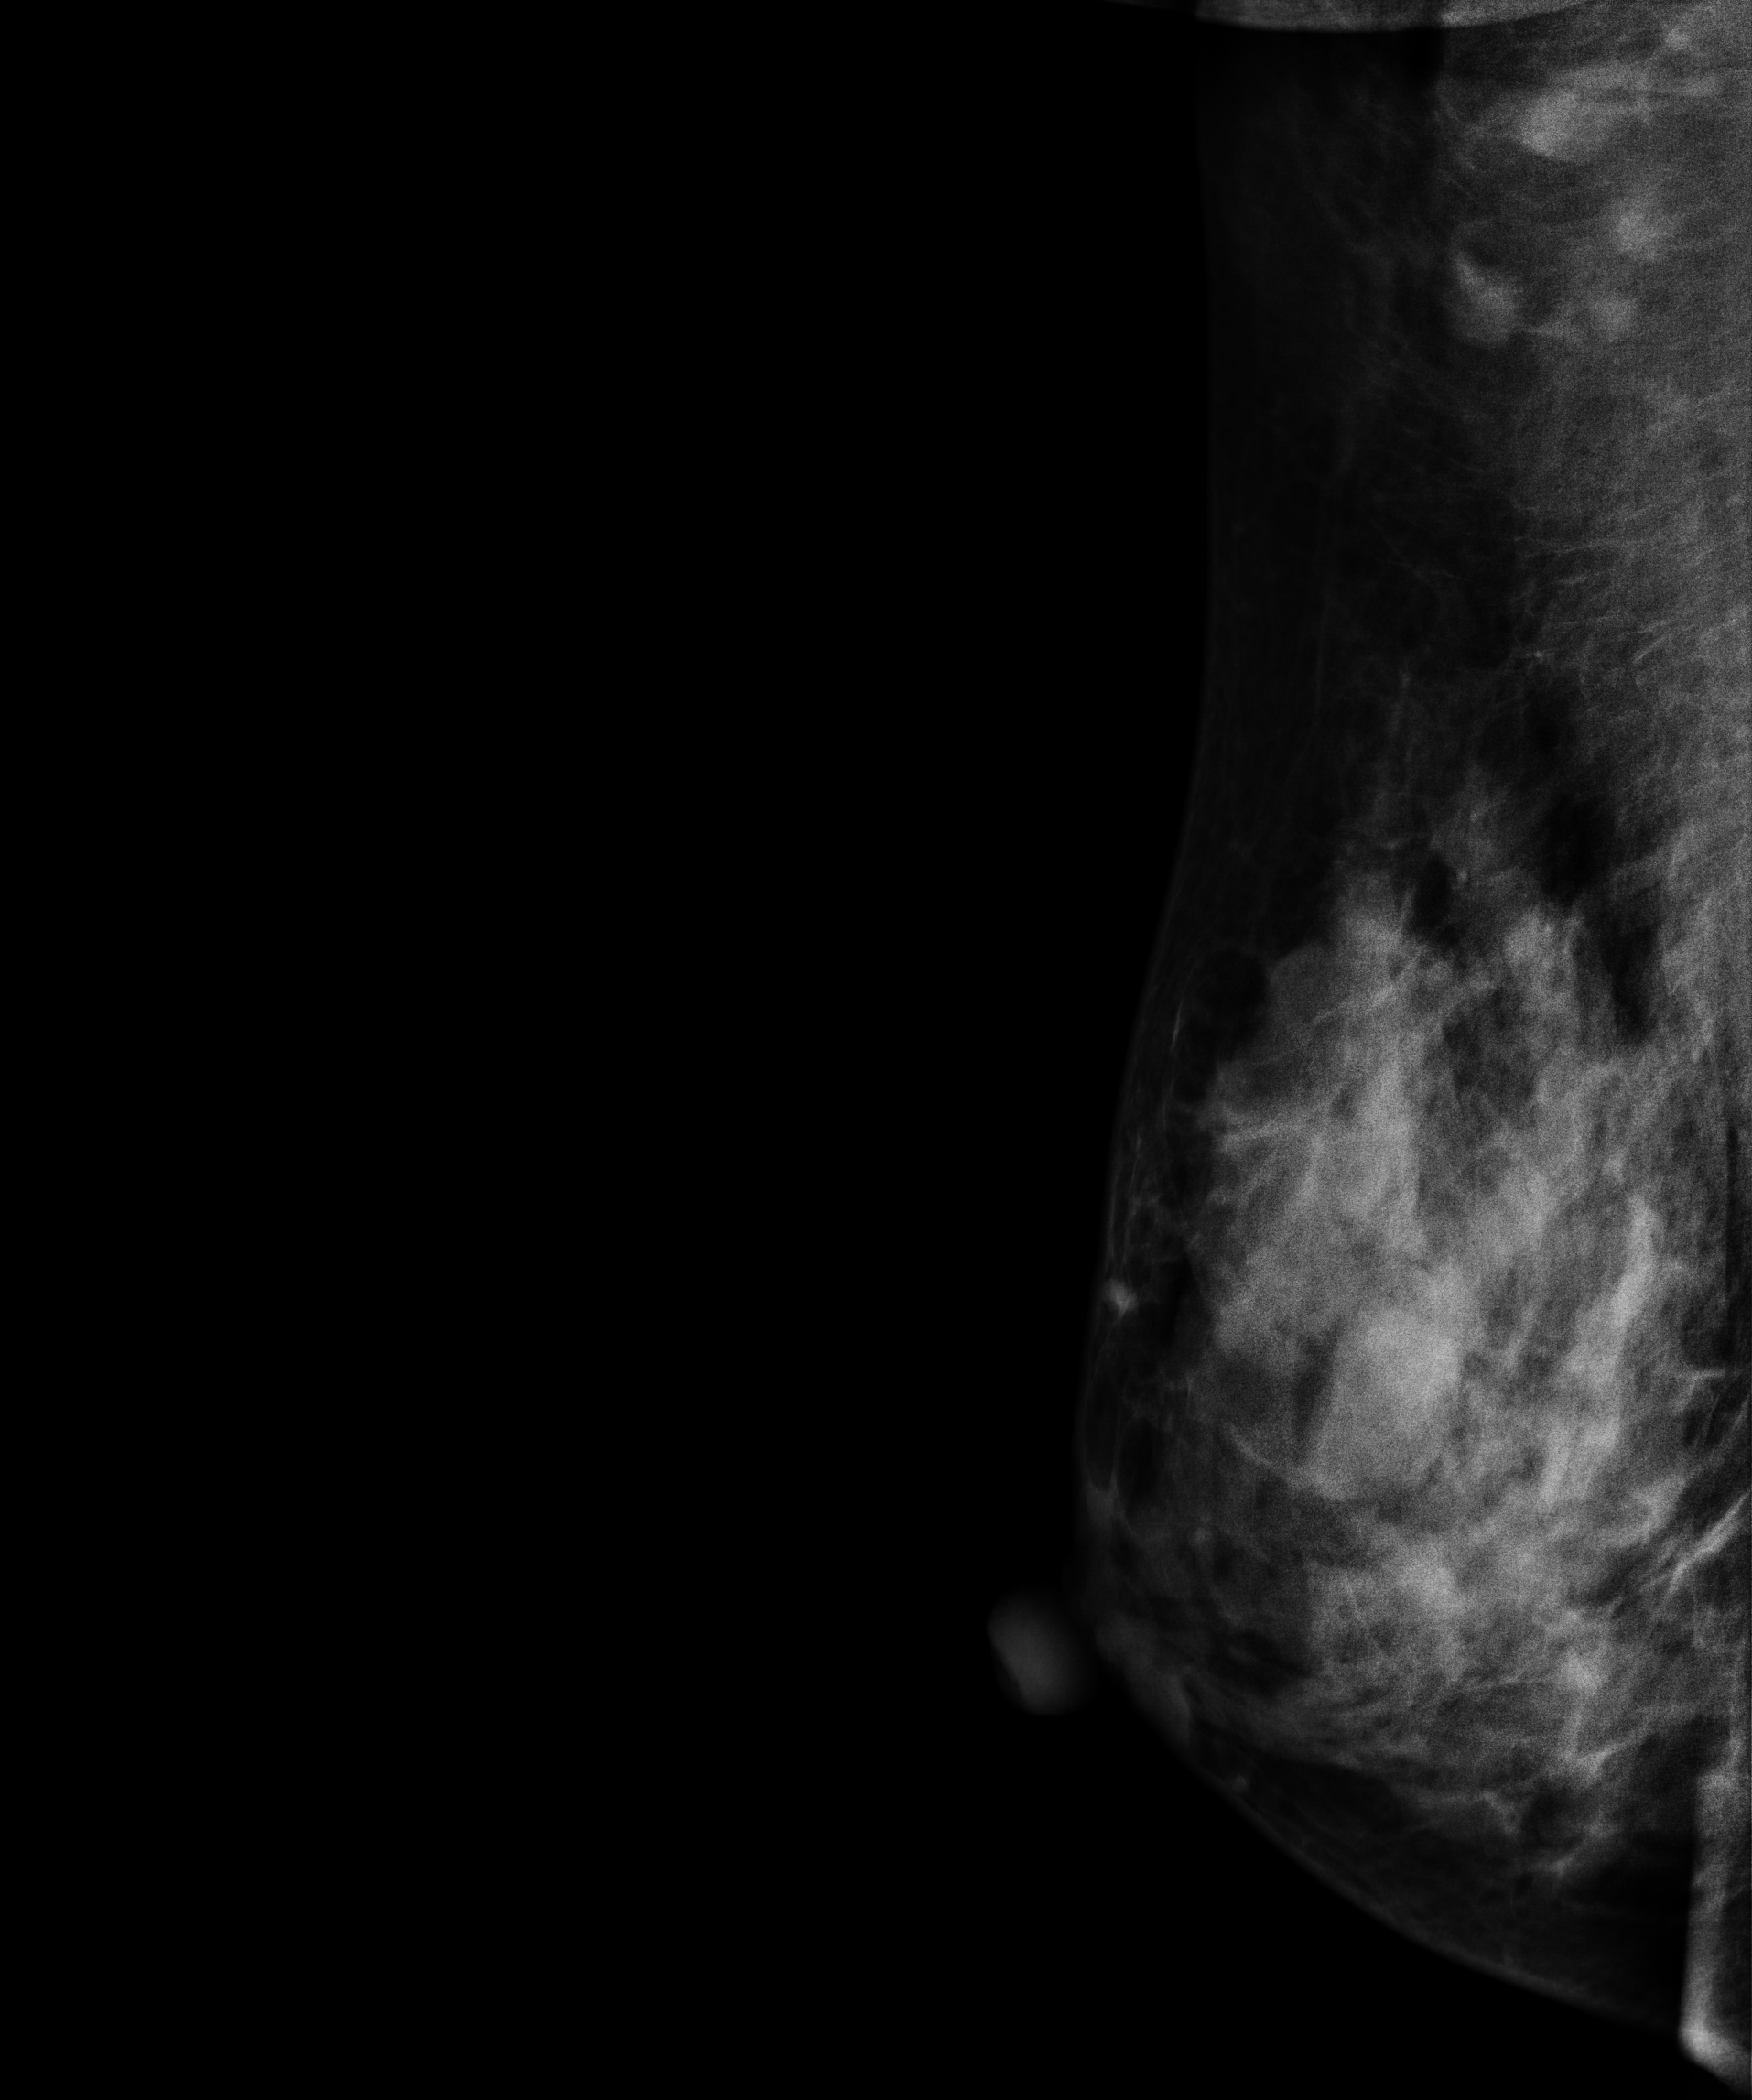
Mammogram — right MLO. 44 y/o patient.
This breast has a mass, biopsy-confirmed malignant. Molecular subtype: luminal A.